Right-breast mammogram, MLO. Patient age 52.
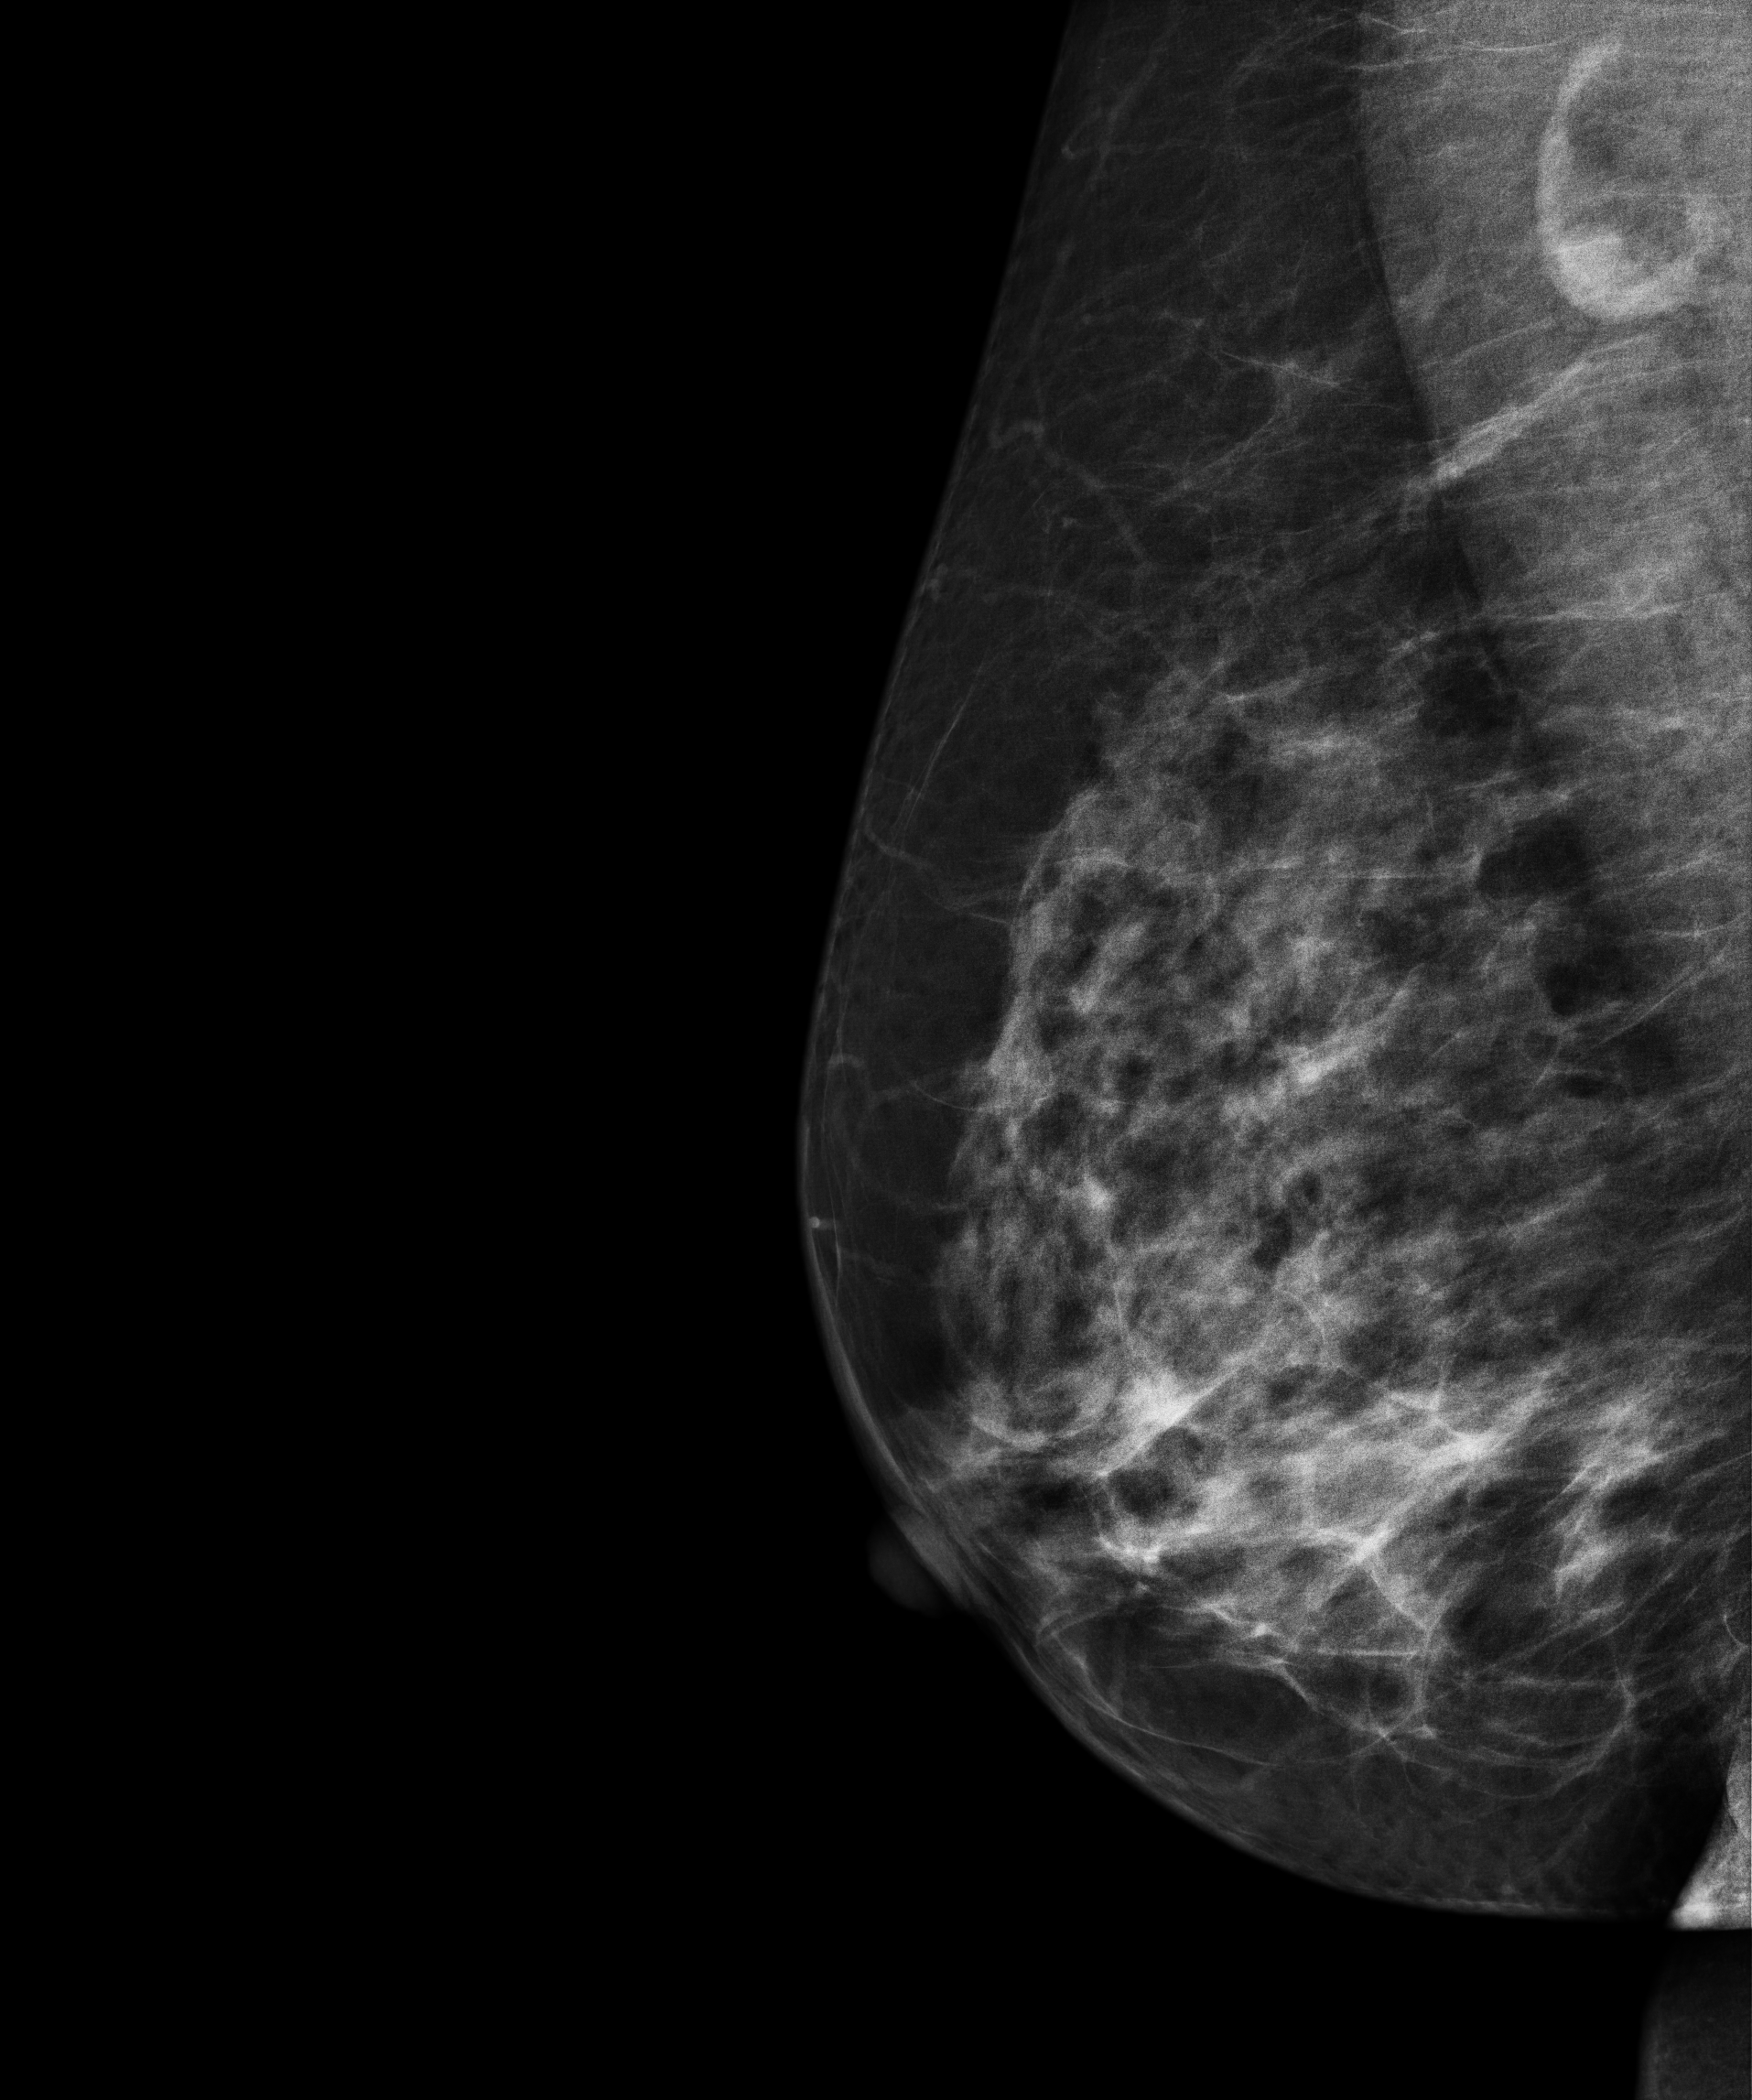
Contralateral breast — no documented abnormality on this side.